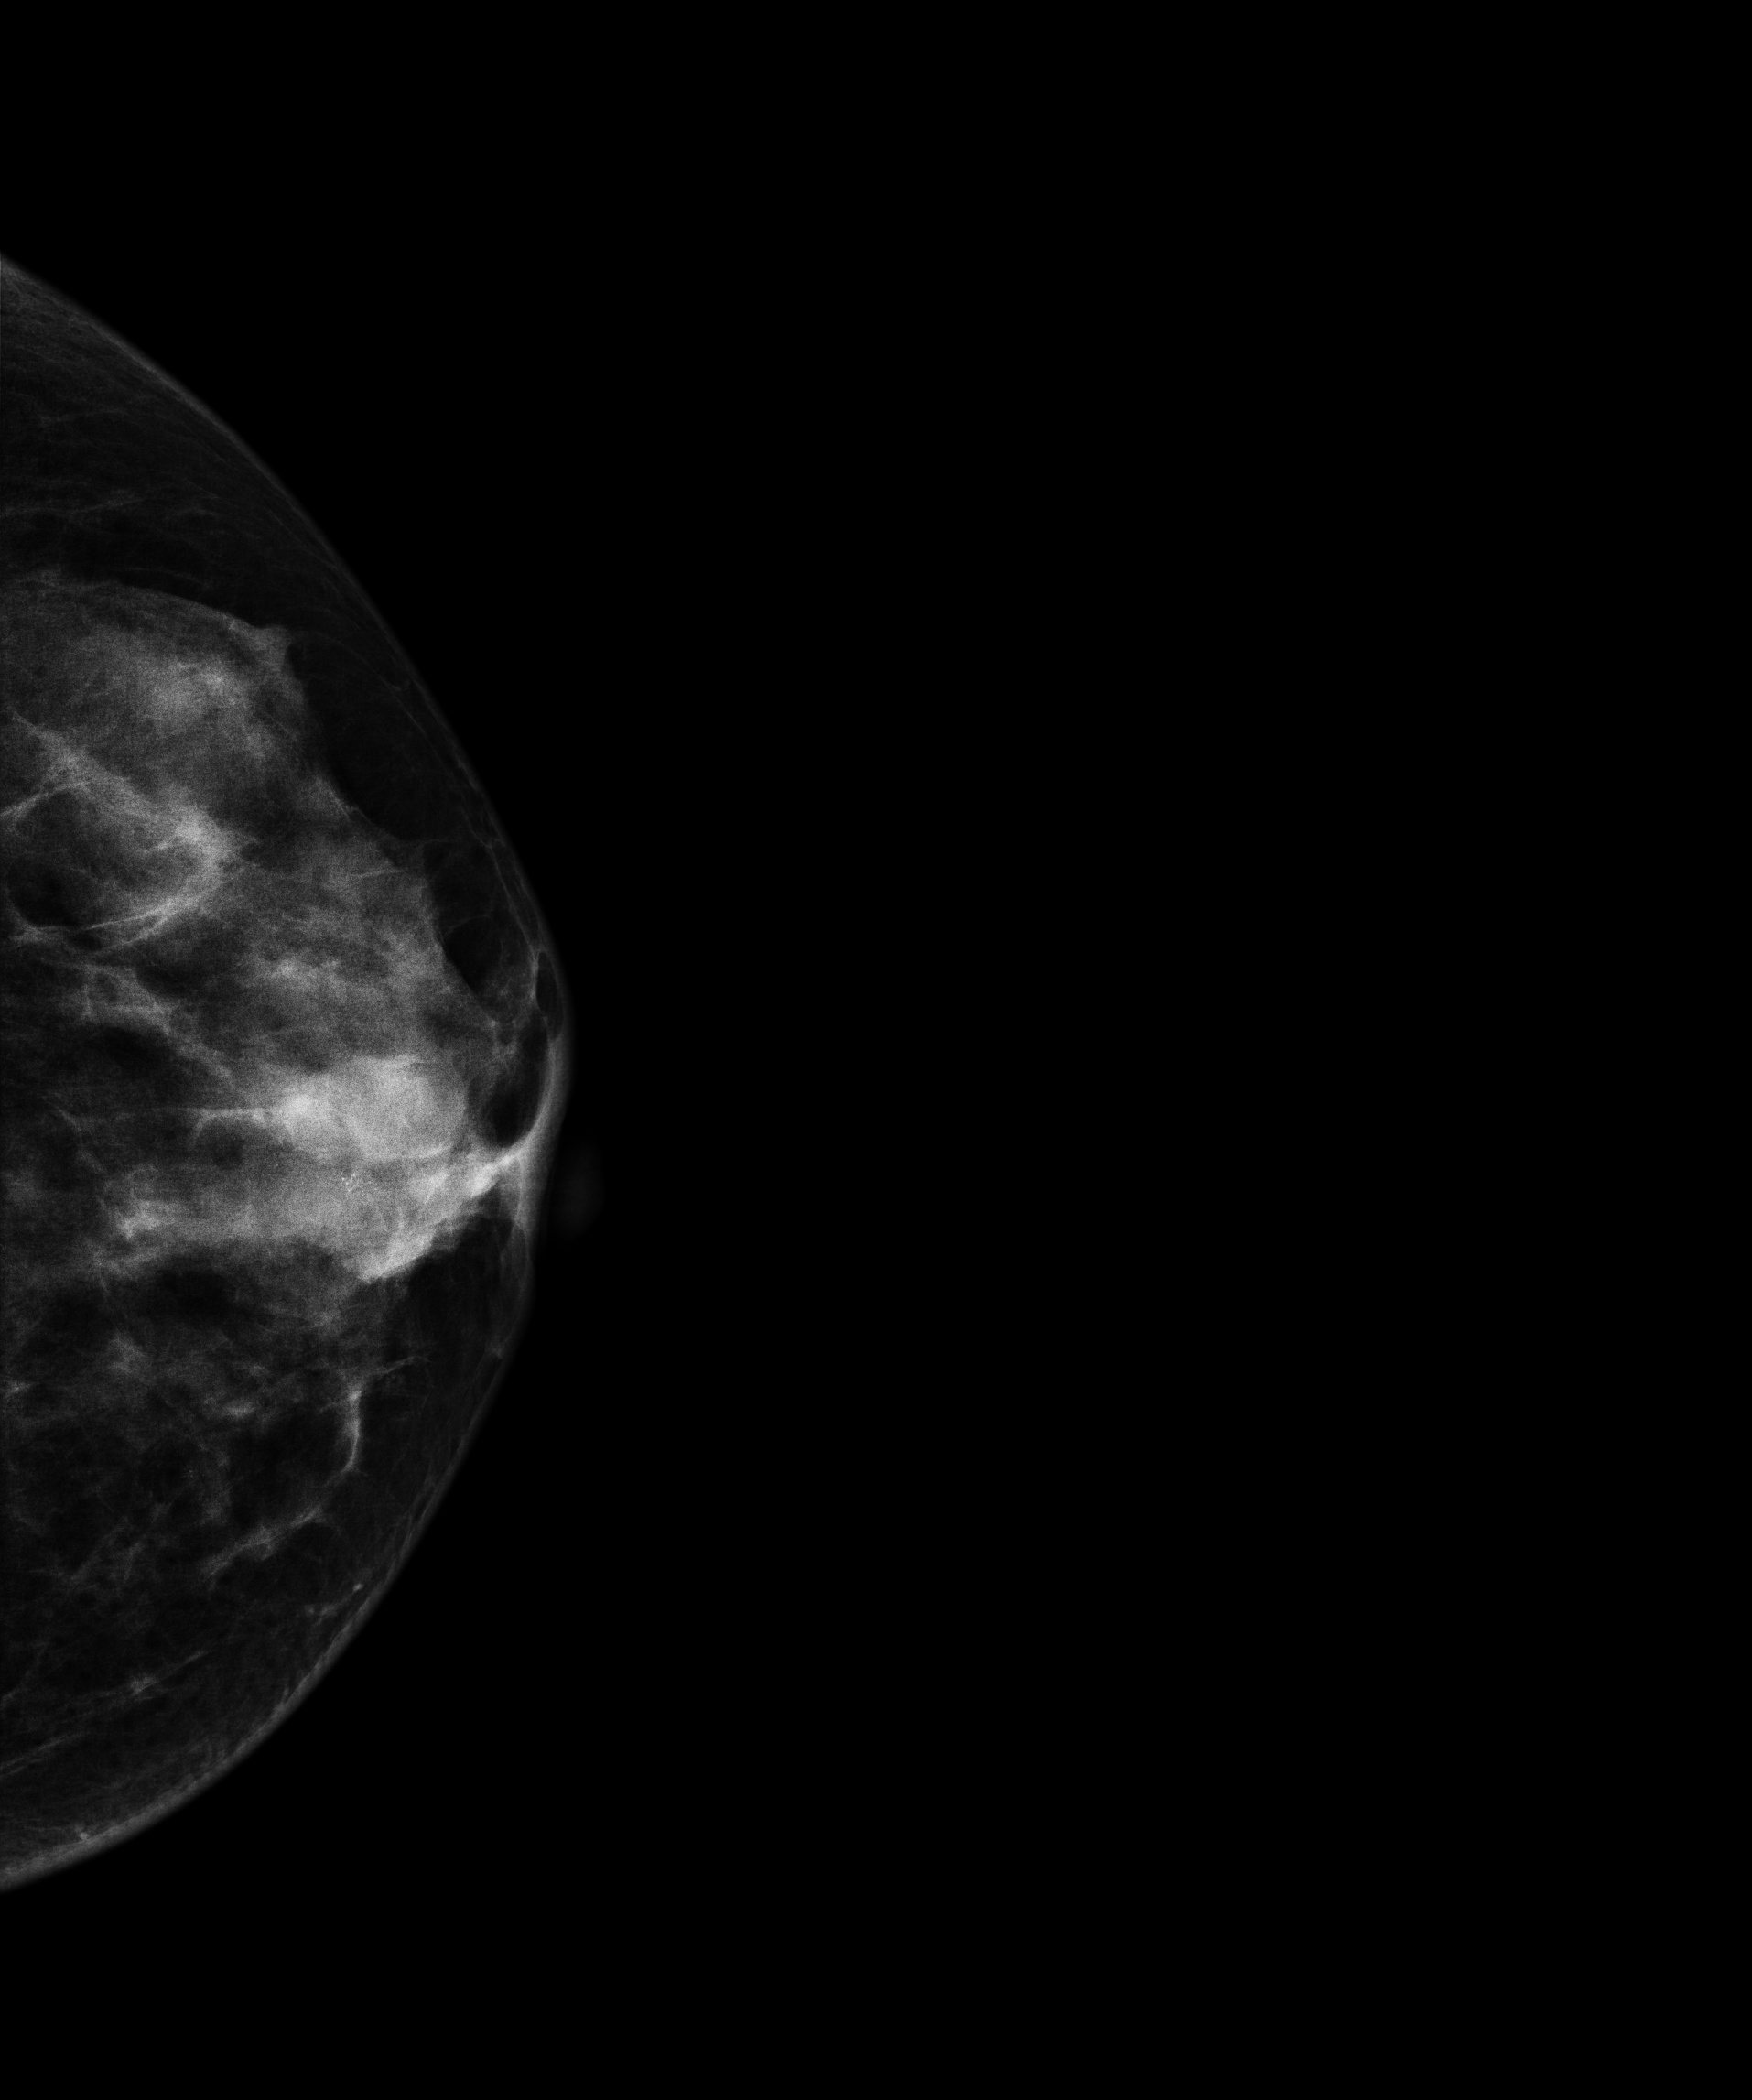
Cranio-caudal mammogram of the left breast. Patient age 31.
This breast has a mass and calcifications, pathology-confirmed malignant.